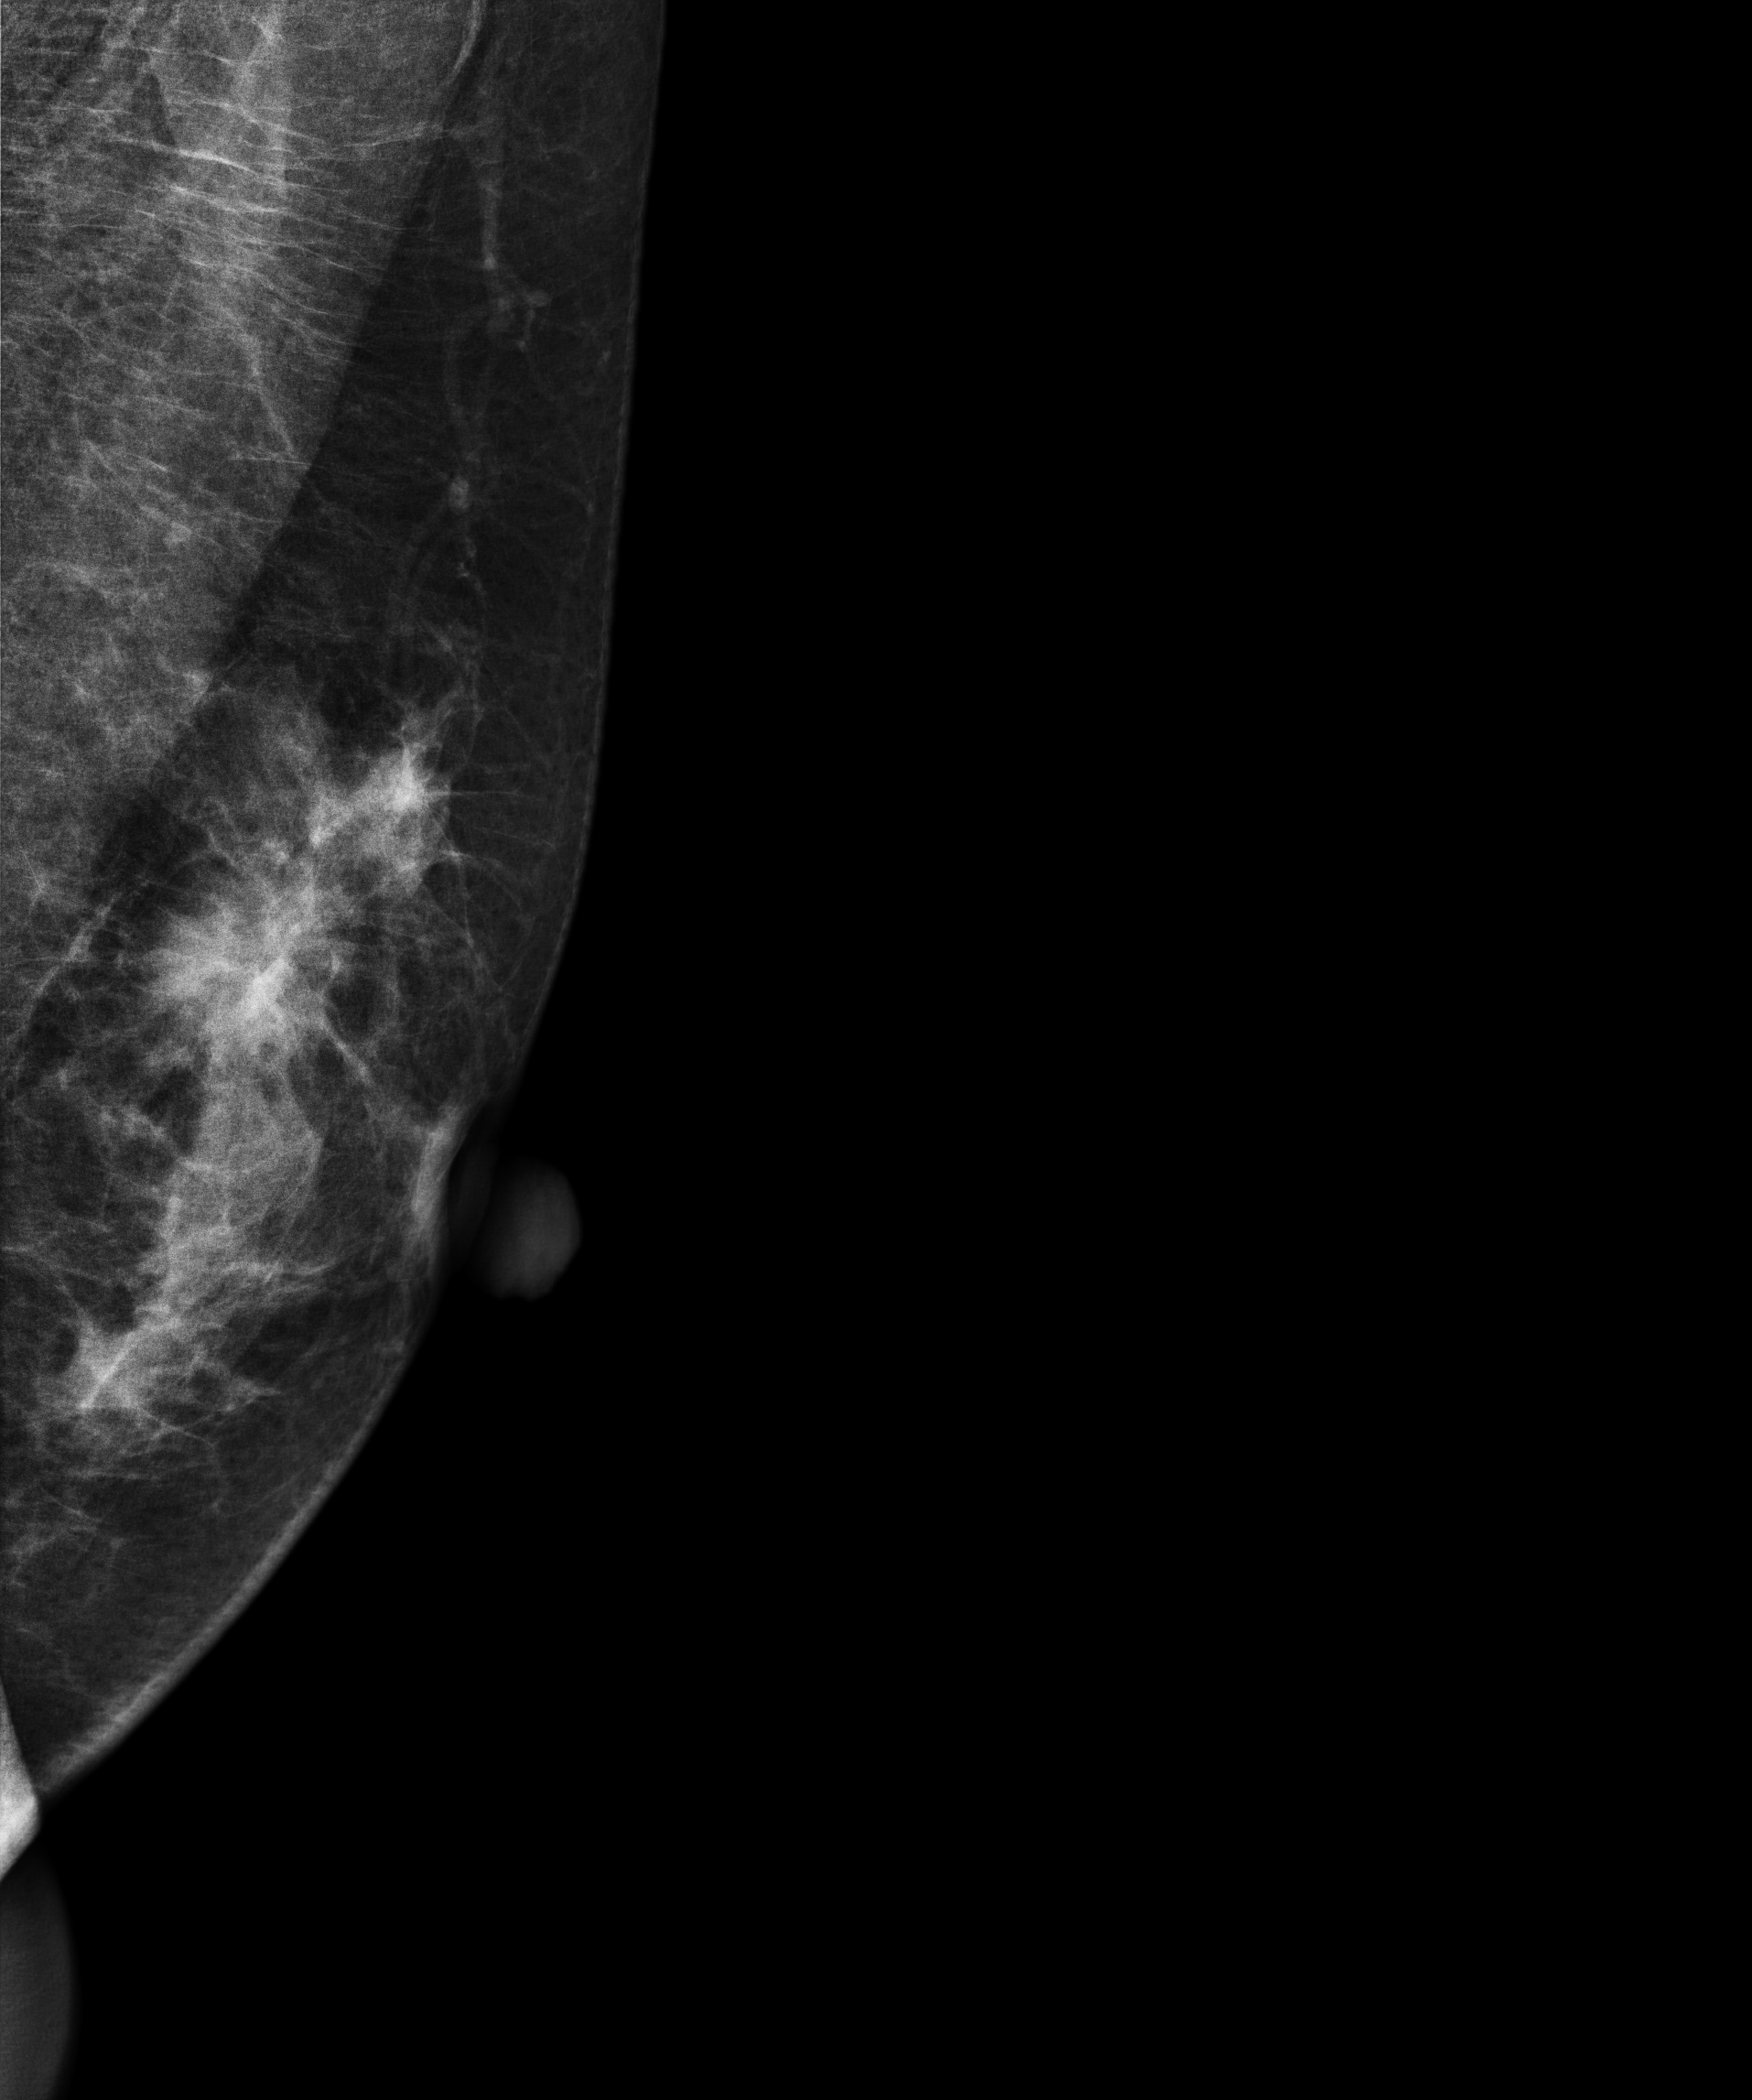
Mammogram, left breast, MLO view. 43 y/o patient.
This breast has a mass, biopsy-proven malignant. Molecular subtype: luminal B.